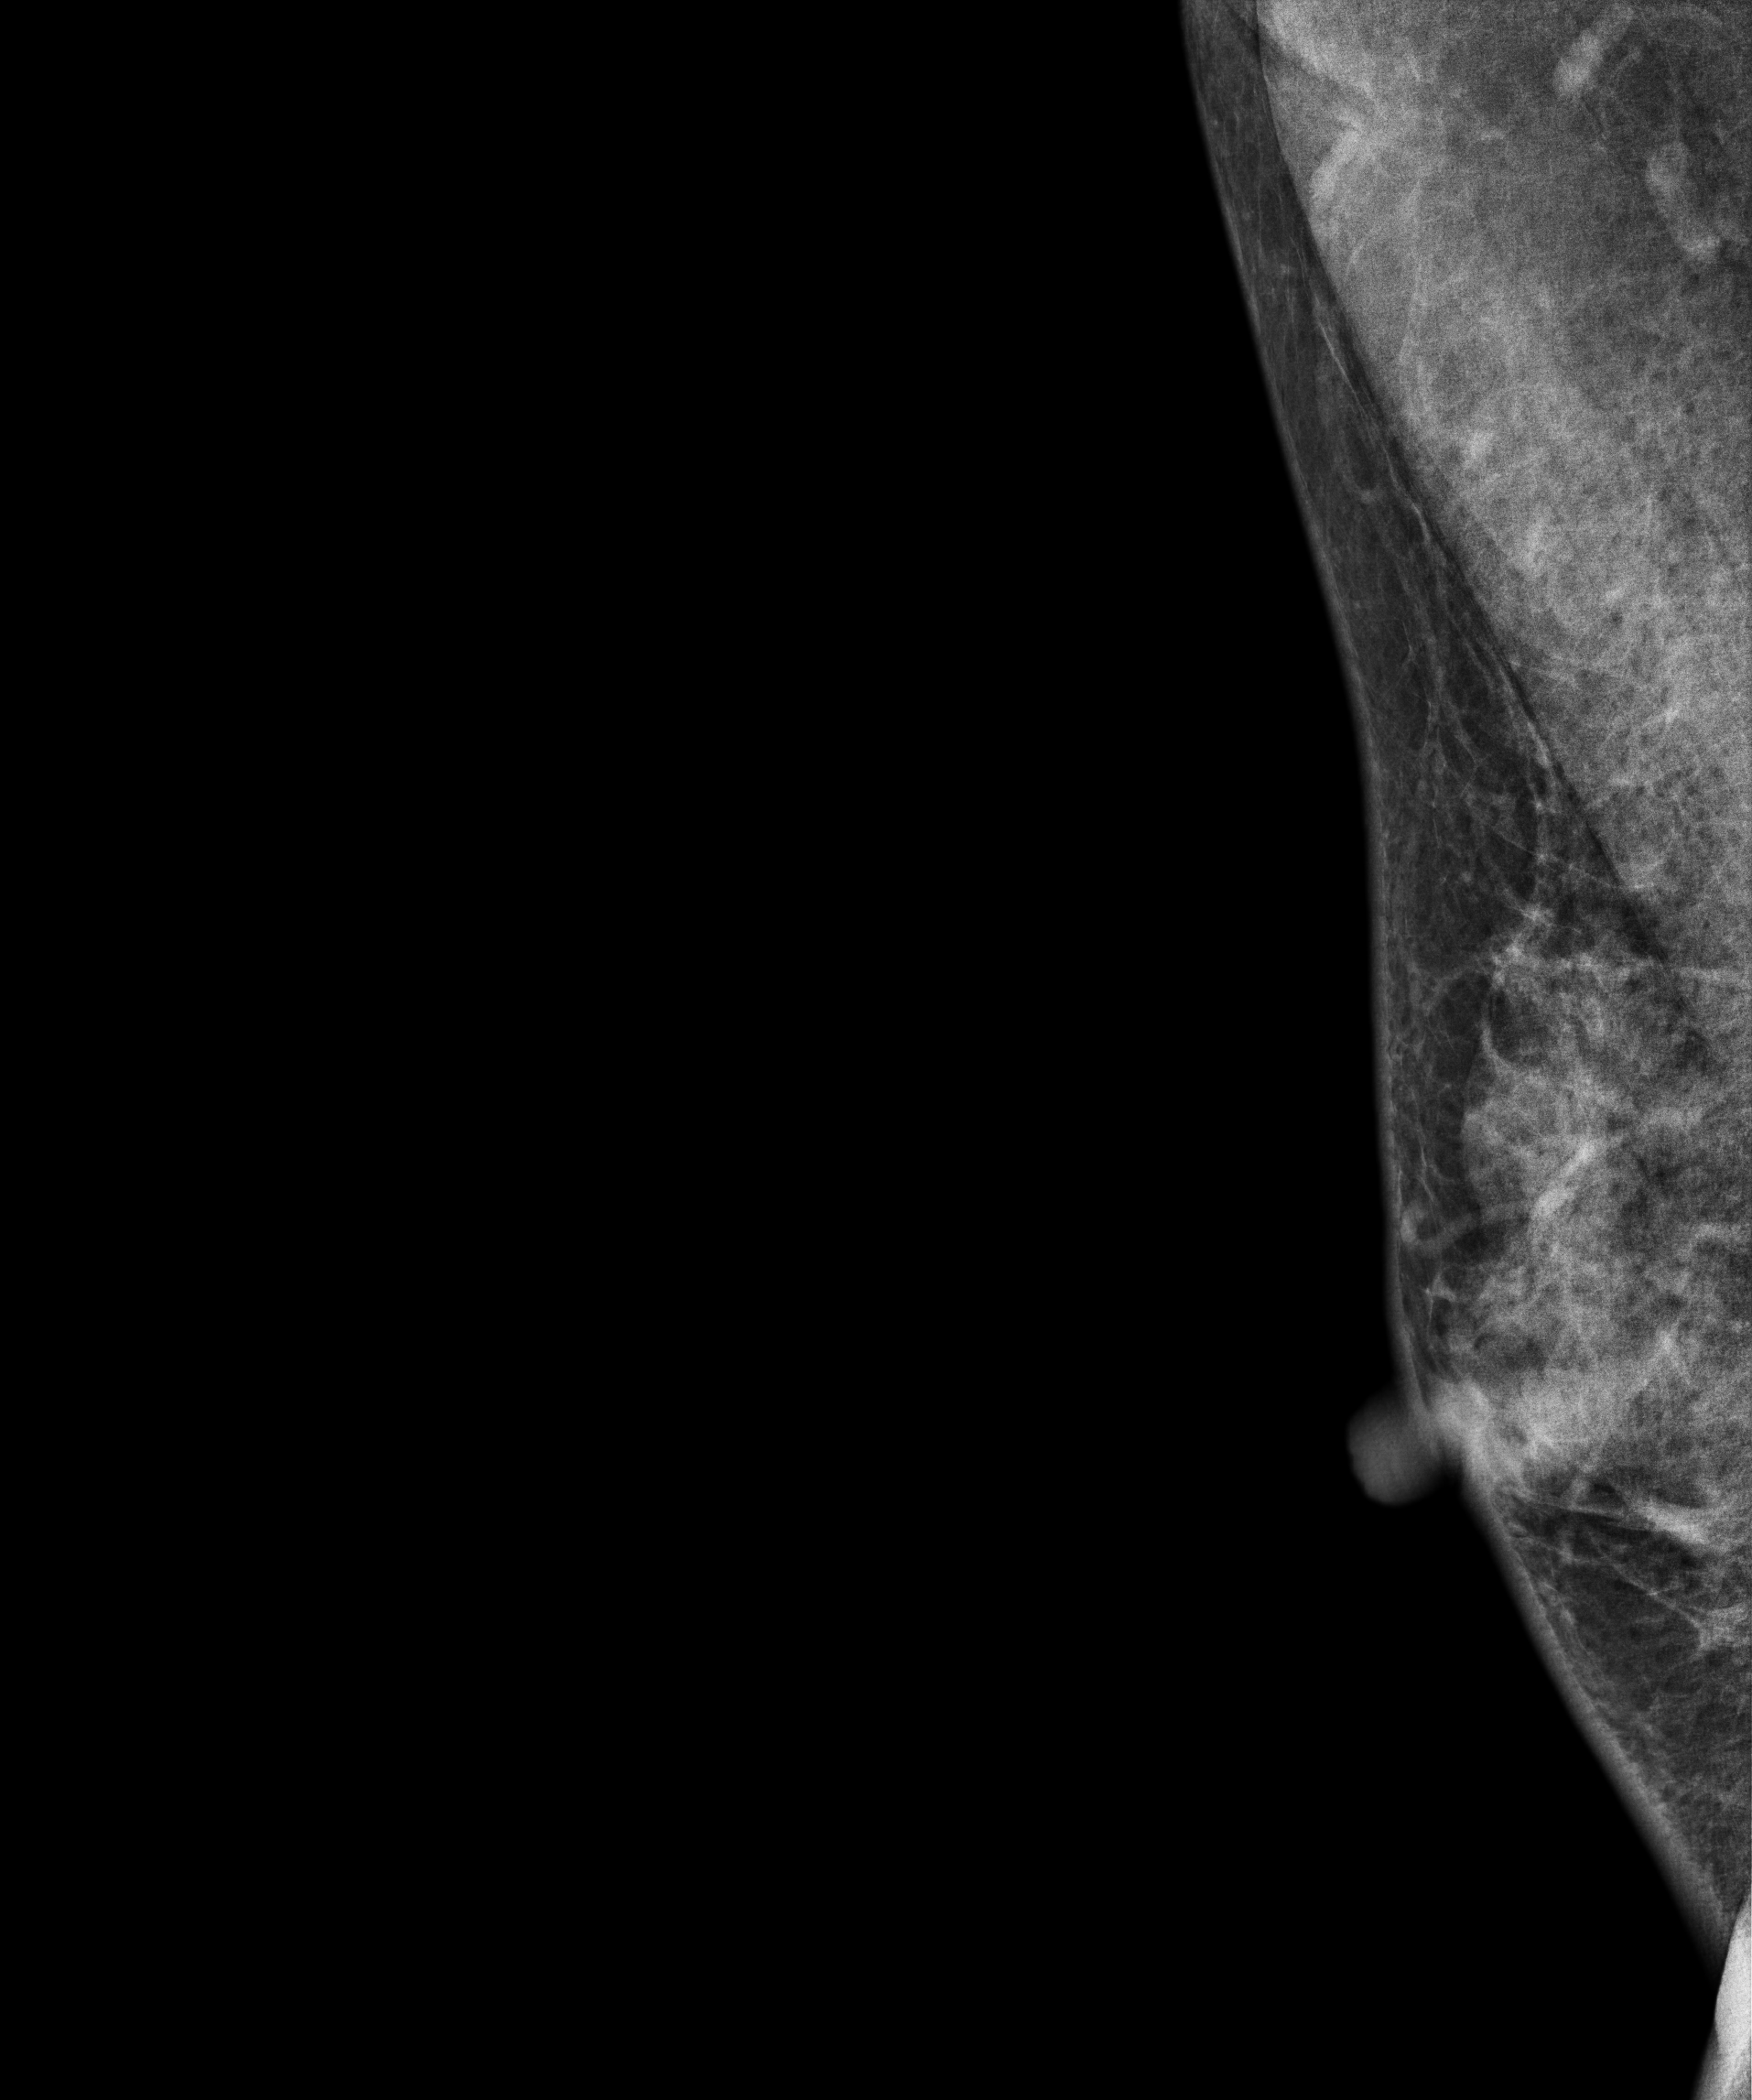
Mammogram, right breast, MLO view. 41 y/o patient.
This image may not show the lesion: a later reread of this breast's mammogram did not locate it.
This breast has a mass, pathology-confirmed benign.